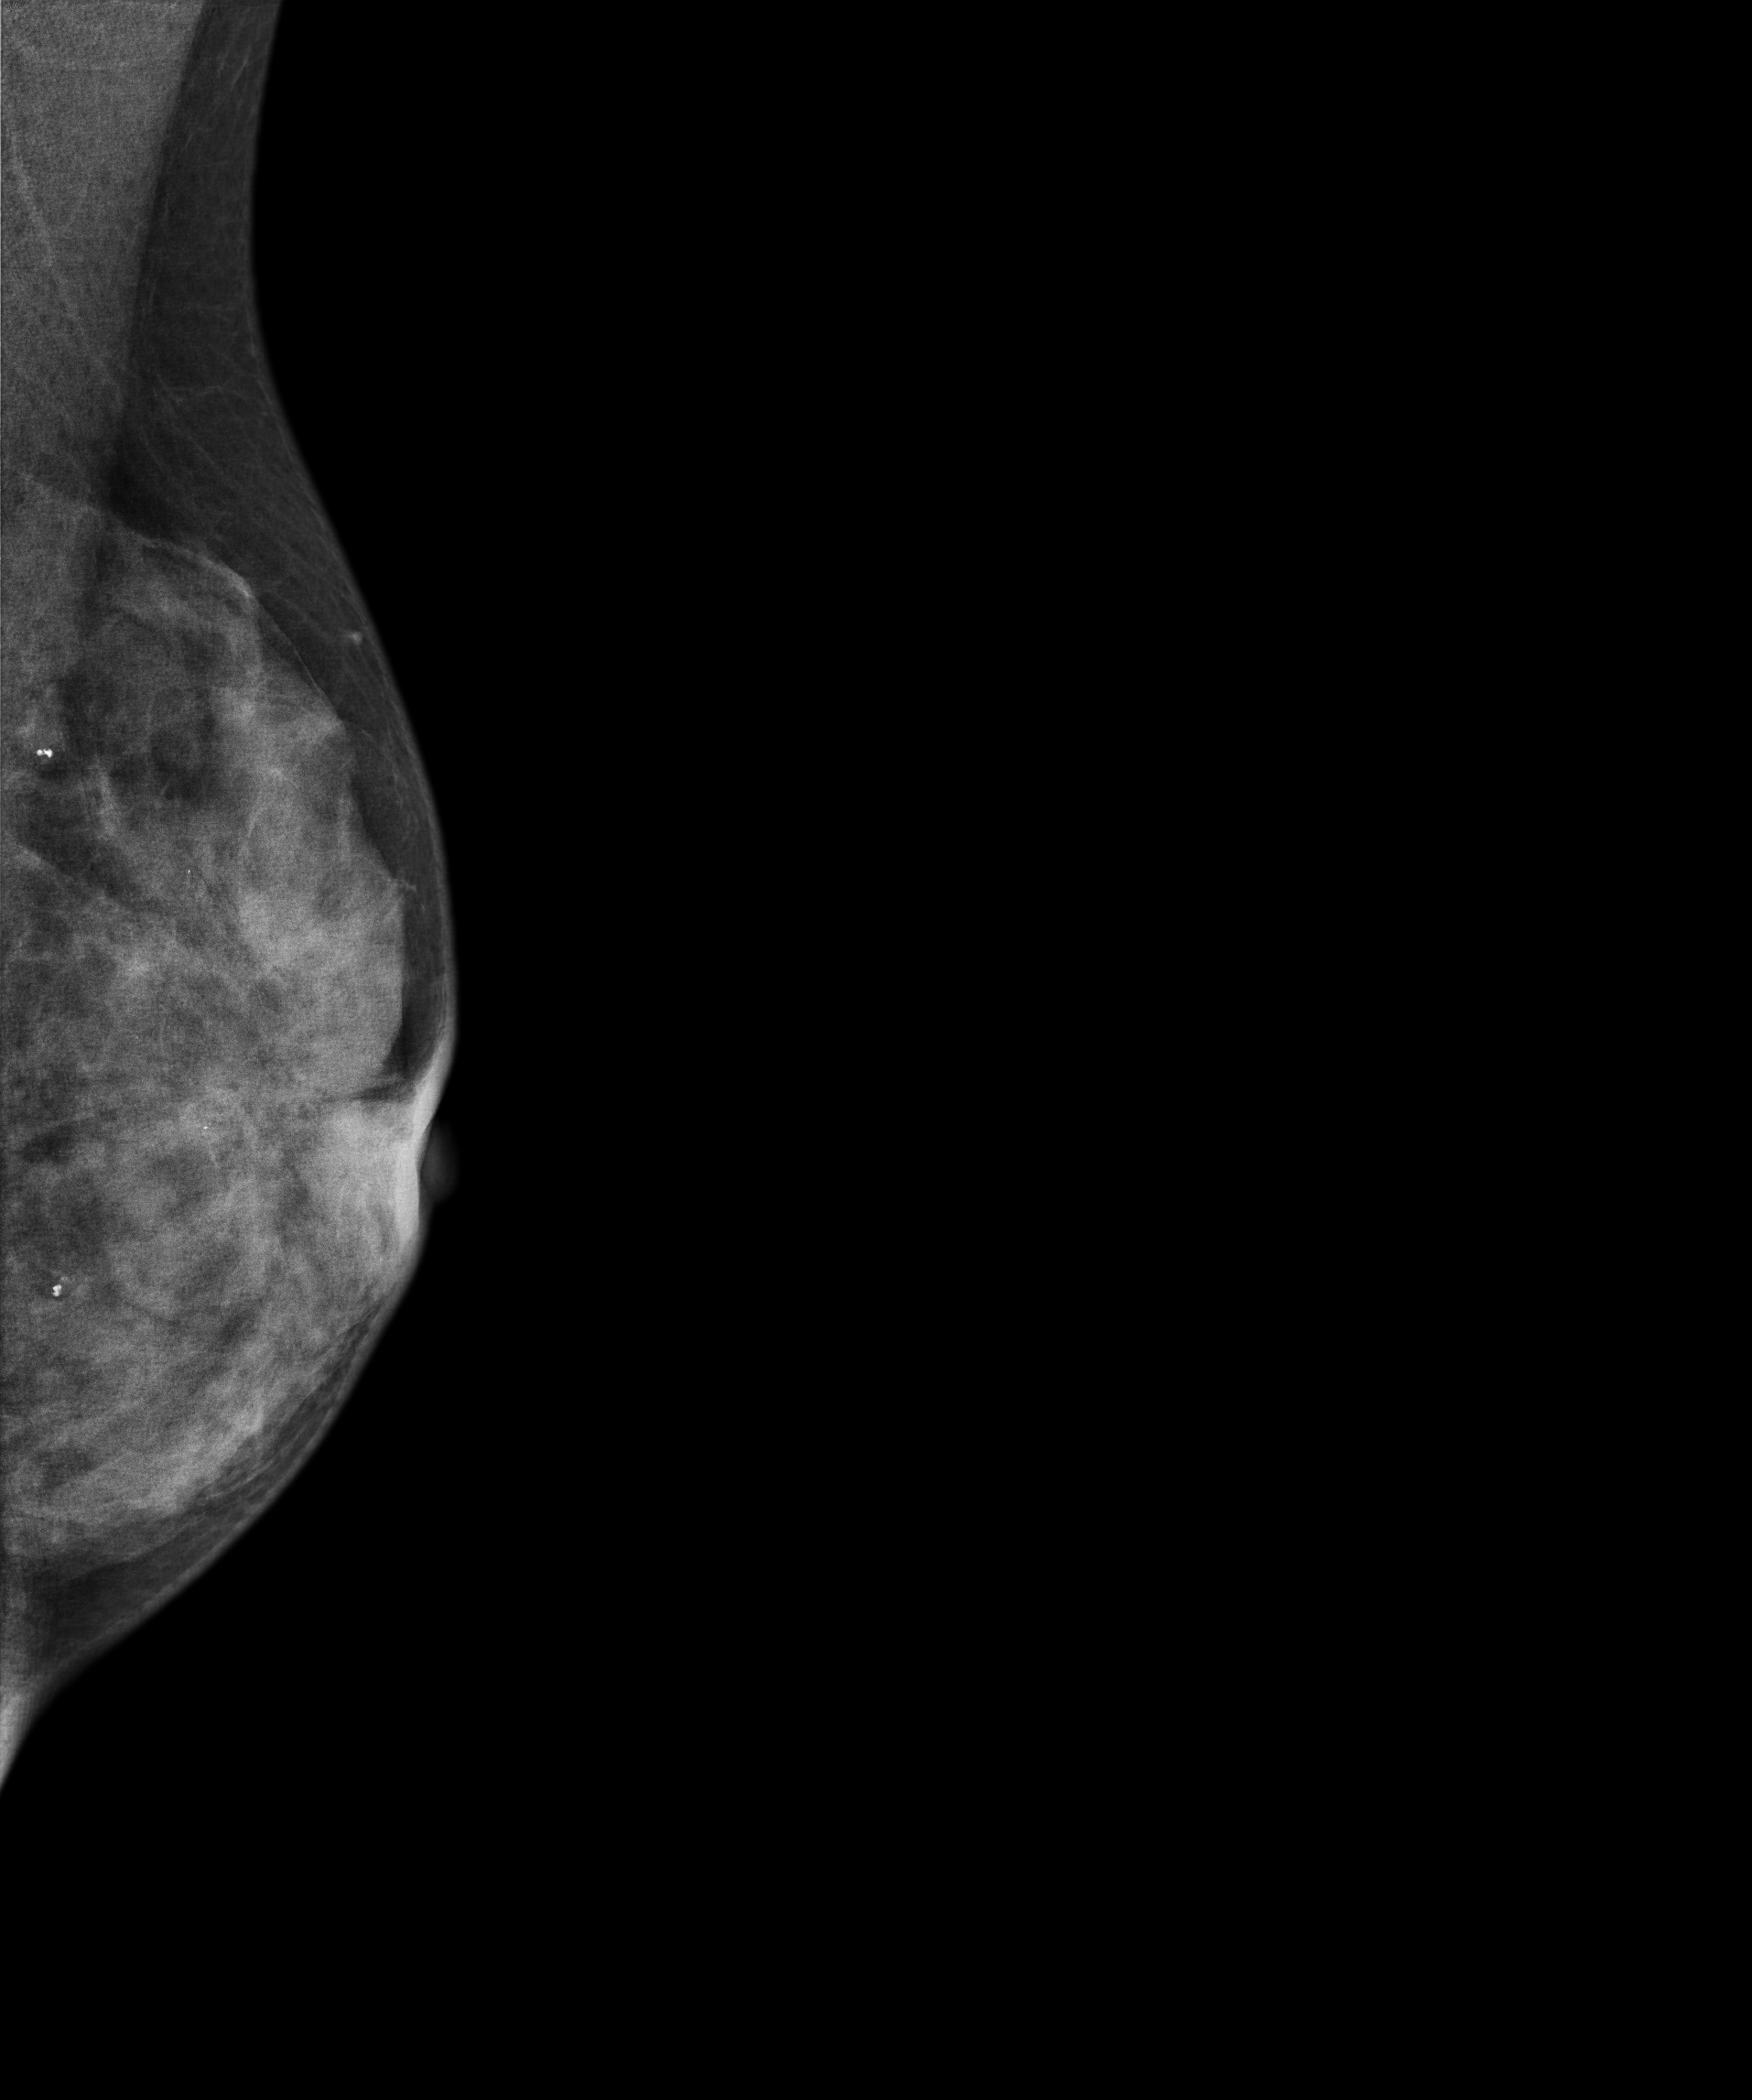
Digital mammography. Left breast, MLO projection. 24-year-old patient.
This breast has a mass, pathology-confirmed benign.